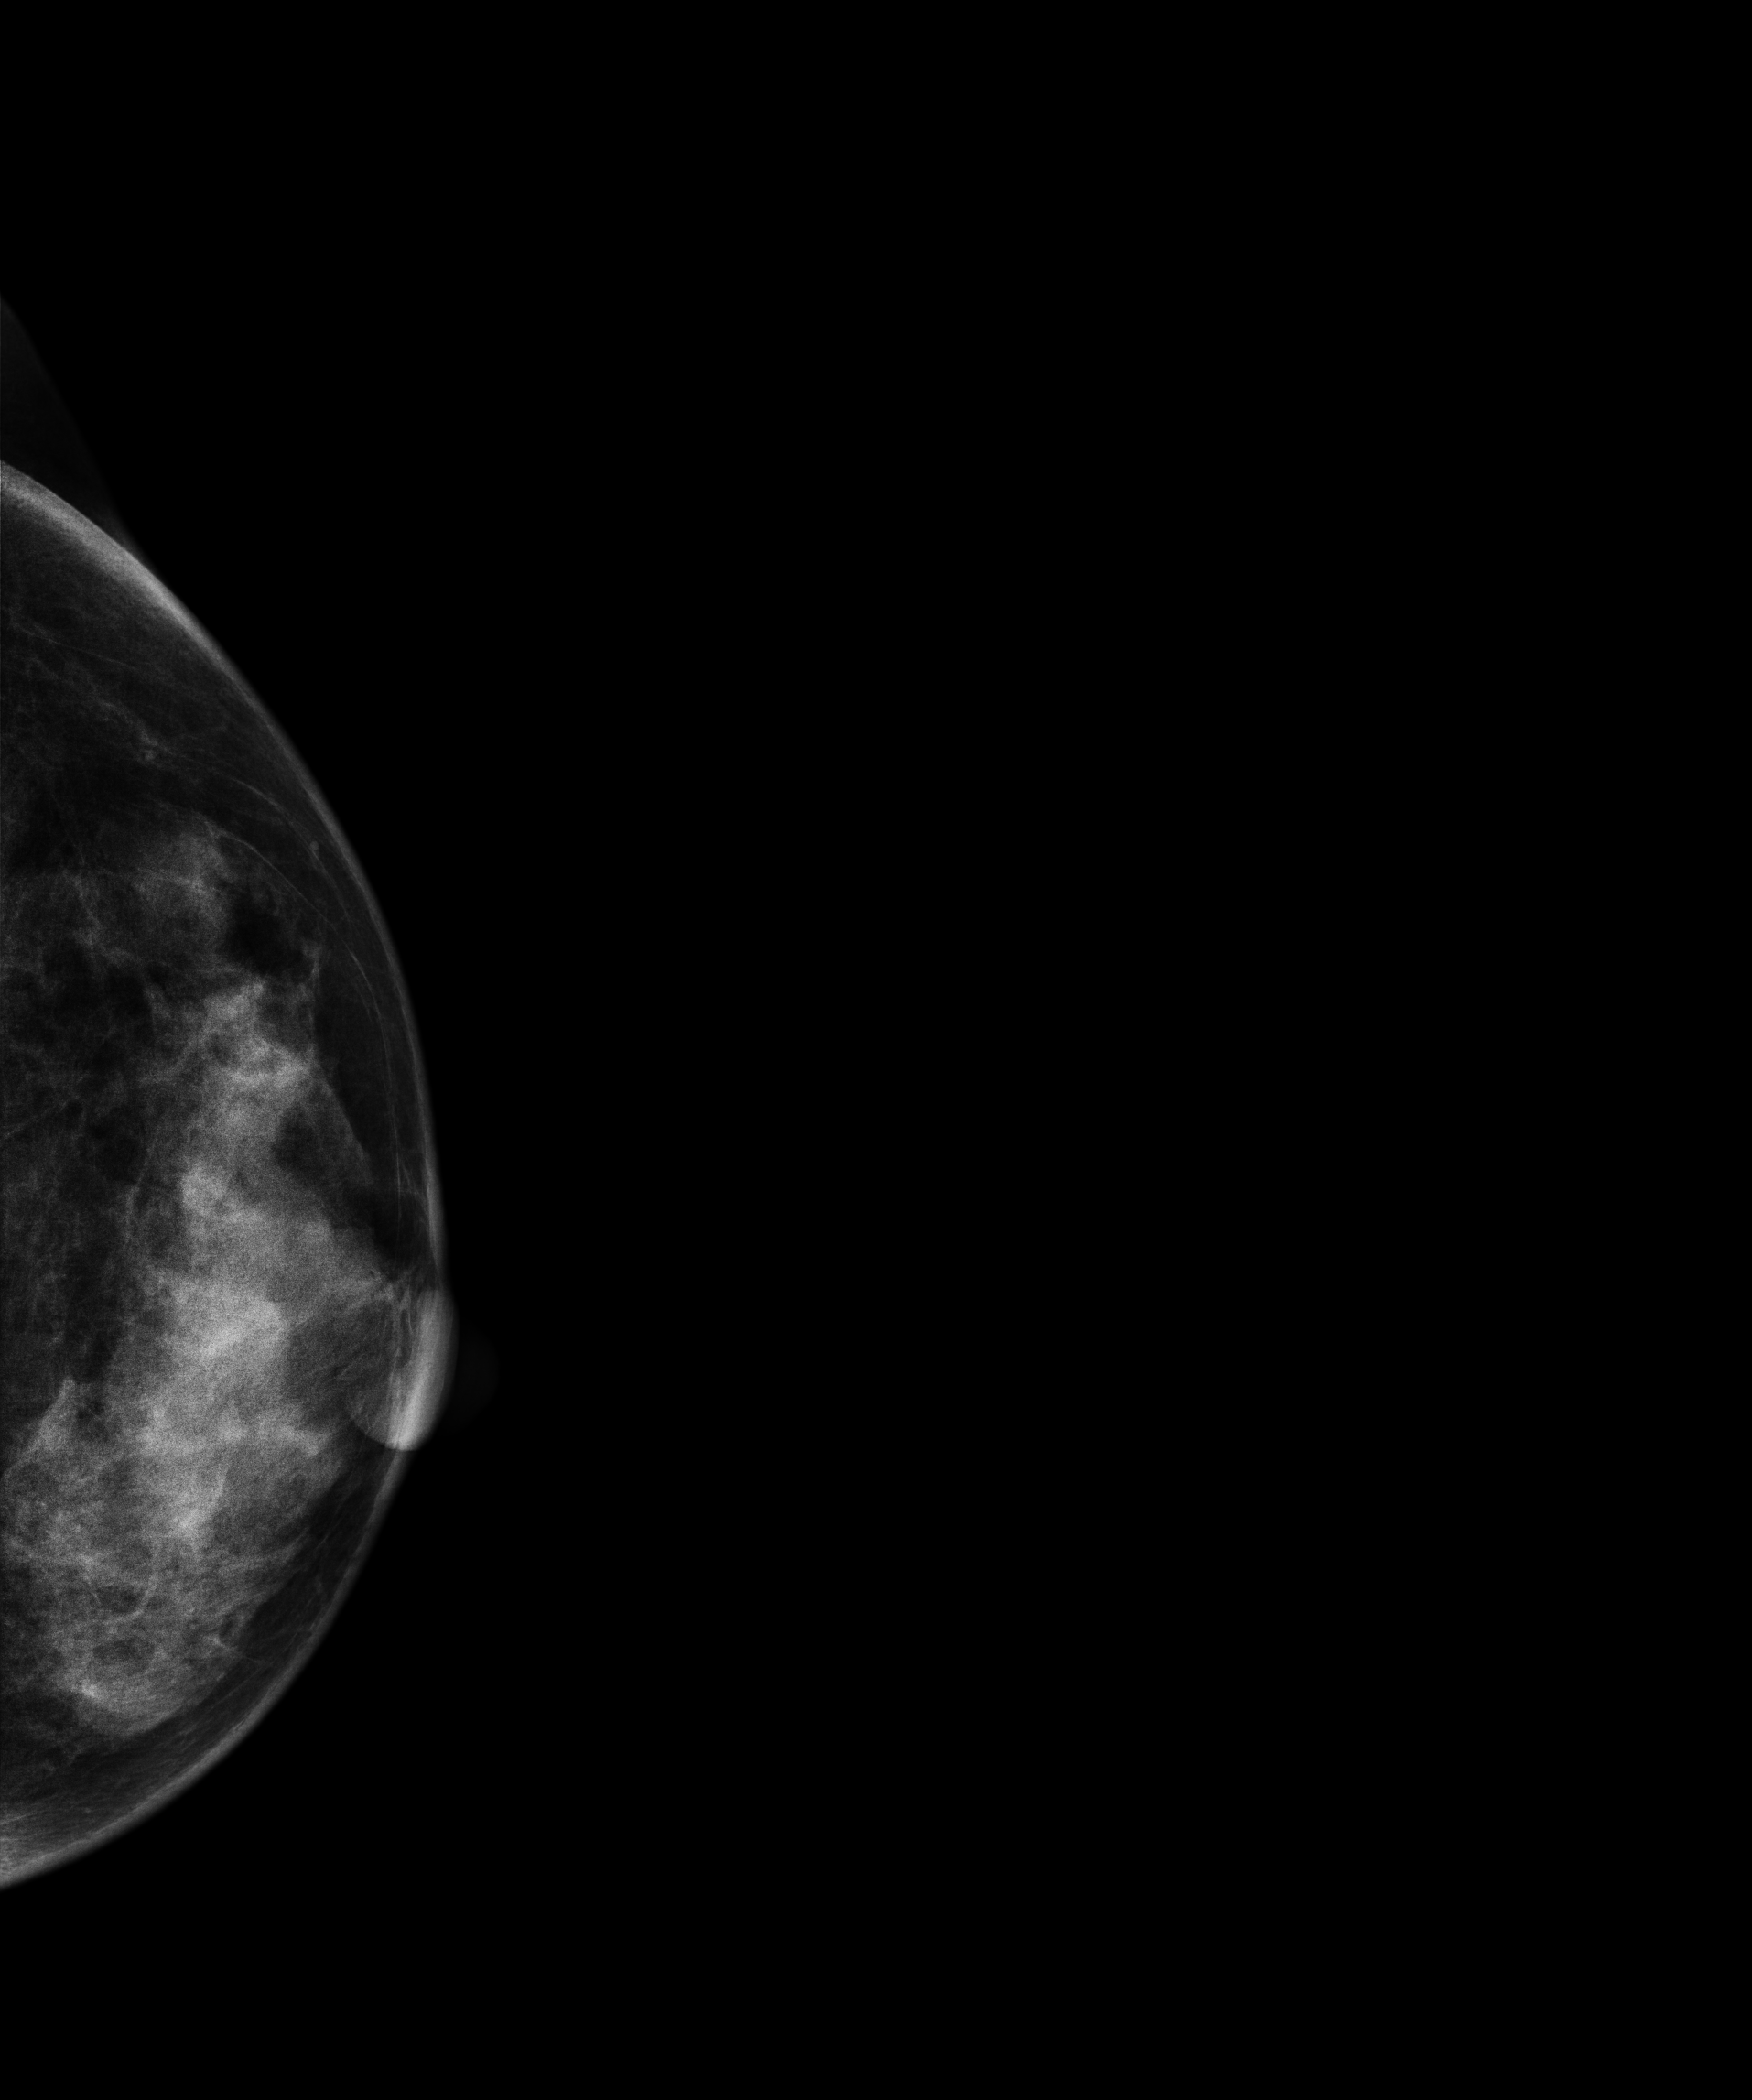
Mammogram — left CC. 42 y/o patient.
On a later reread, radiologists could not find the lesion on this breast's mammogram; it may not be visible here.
This breast has a mass, pathology-confirmed benign.